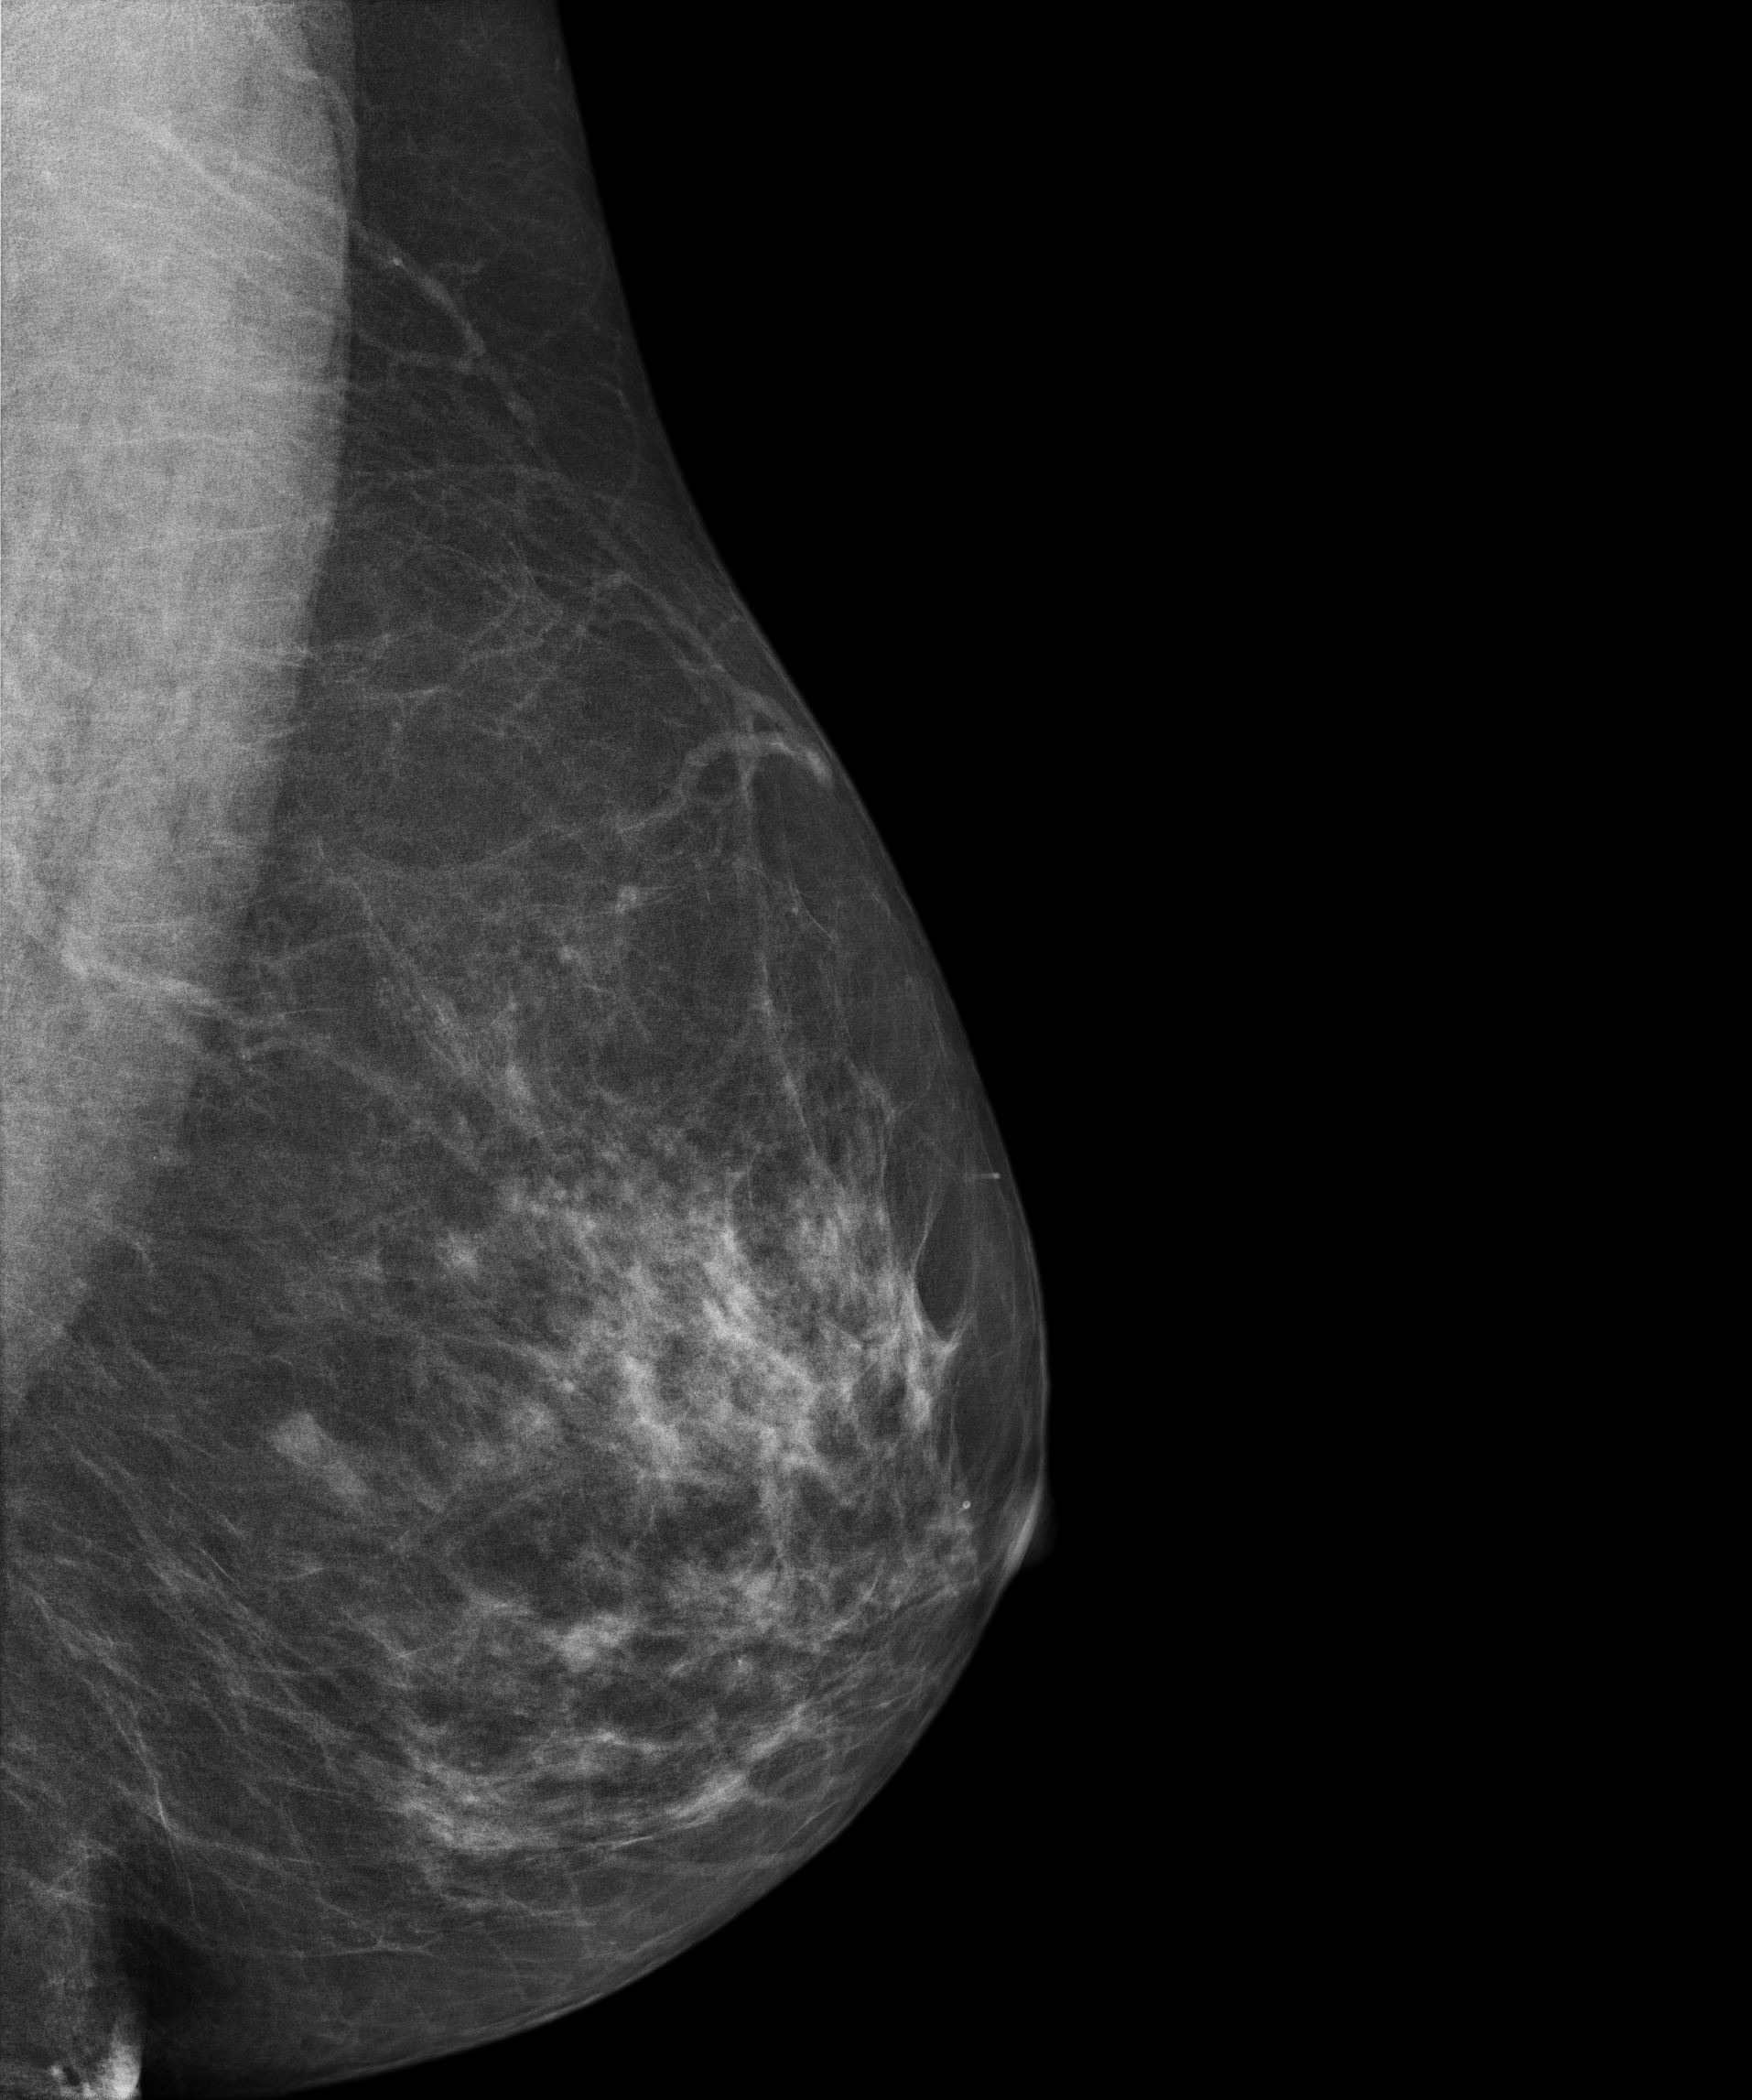
Left-breast mammogram, MLO. 60 y/o patient.
Contralateral breast — no documented abnormality on this side.